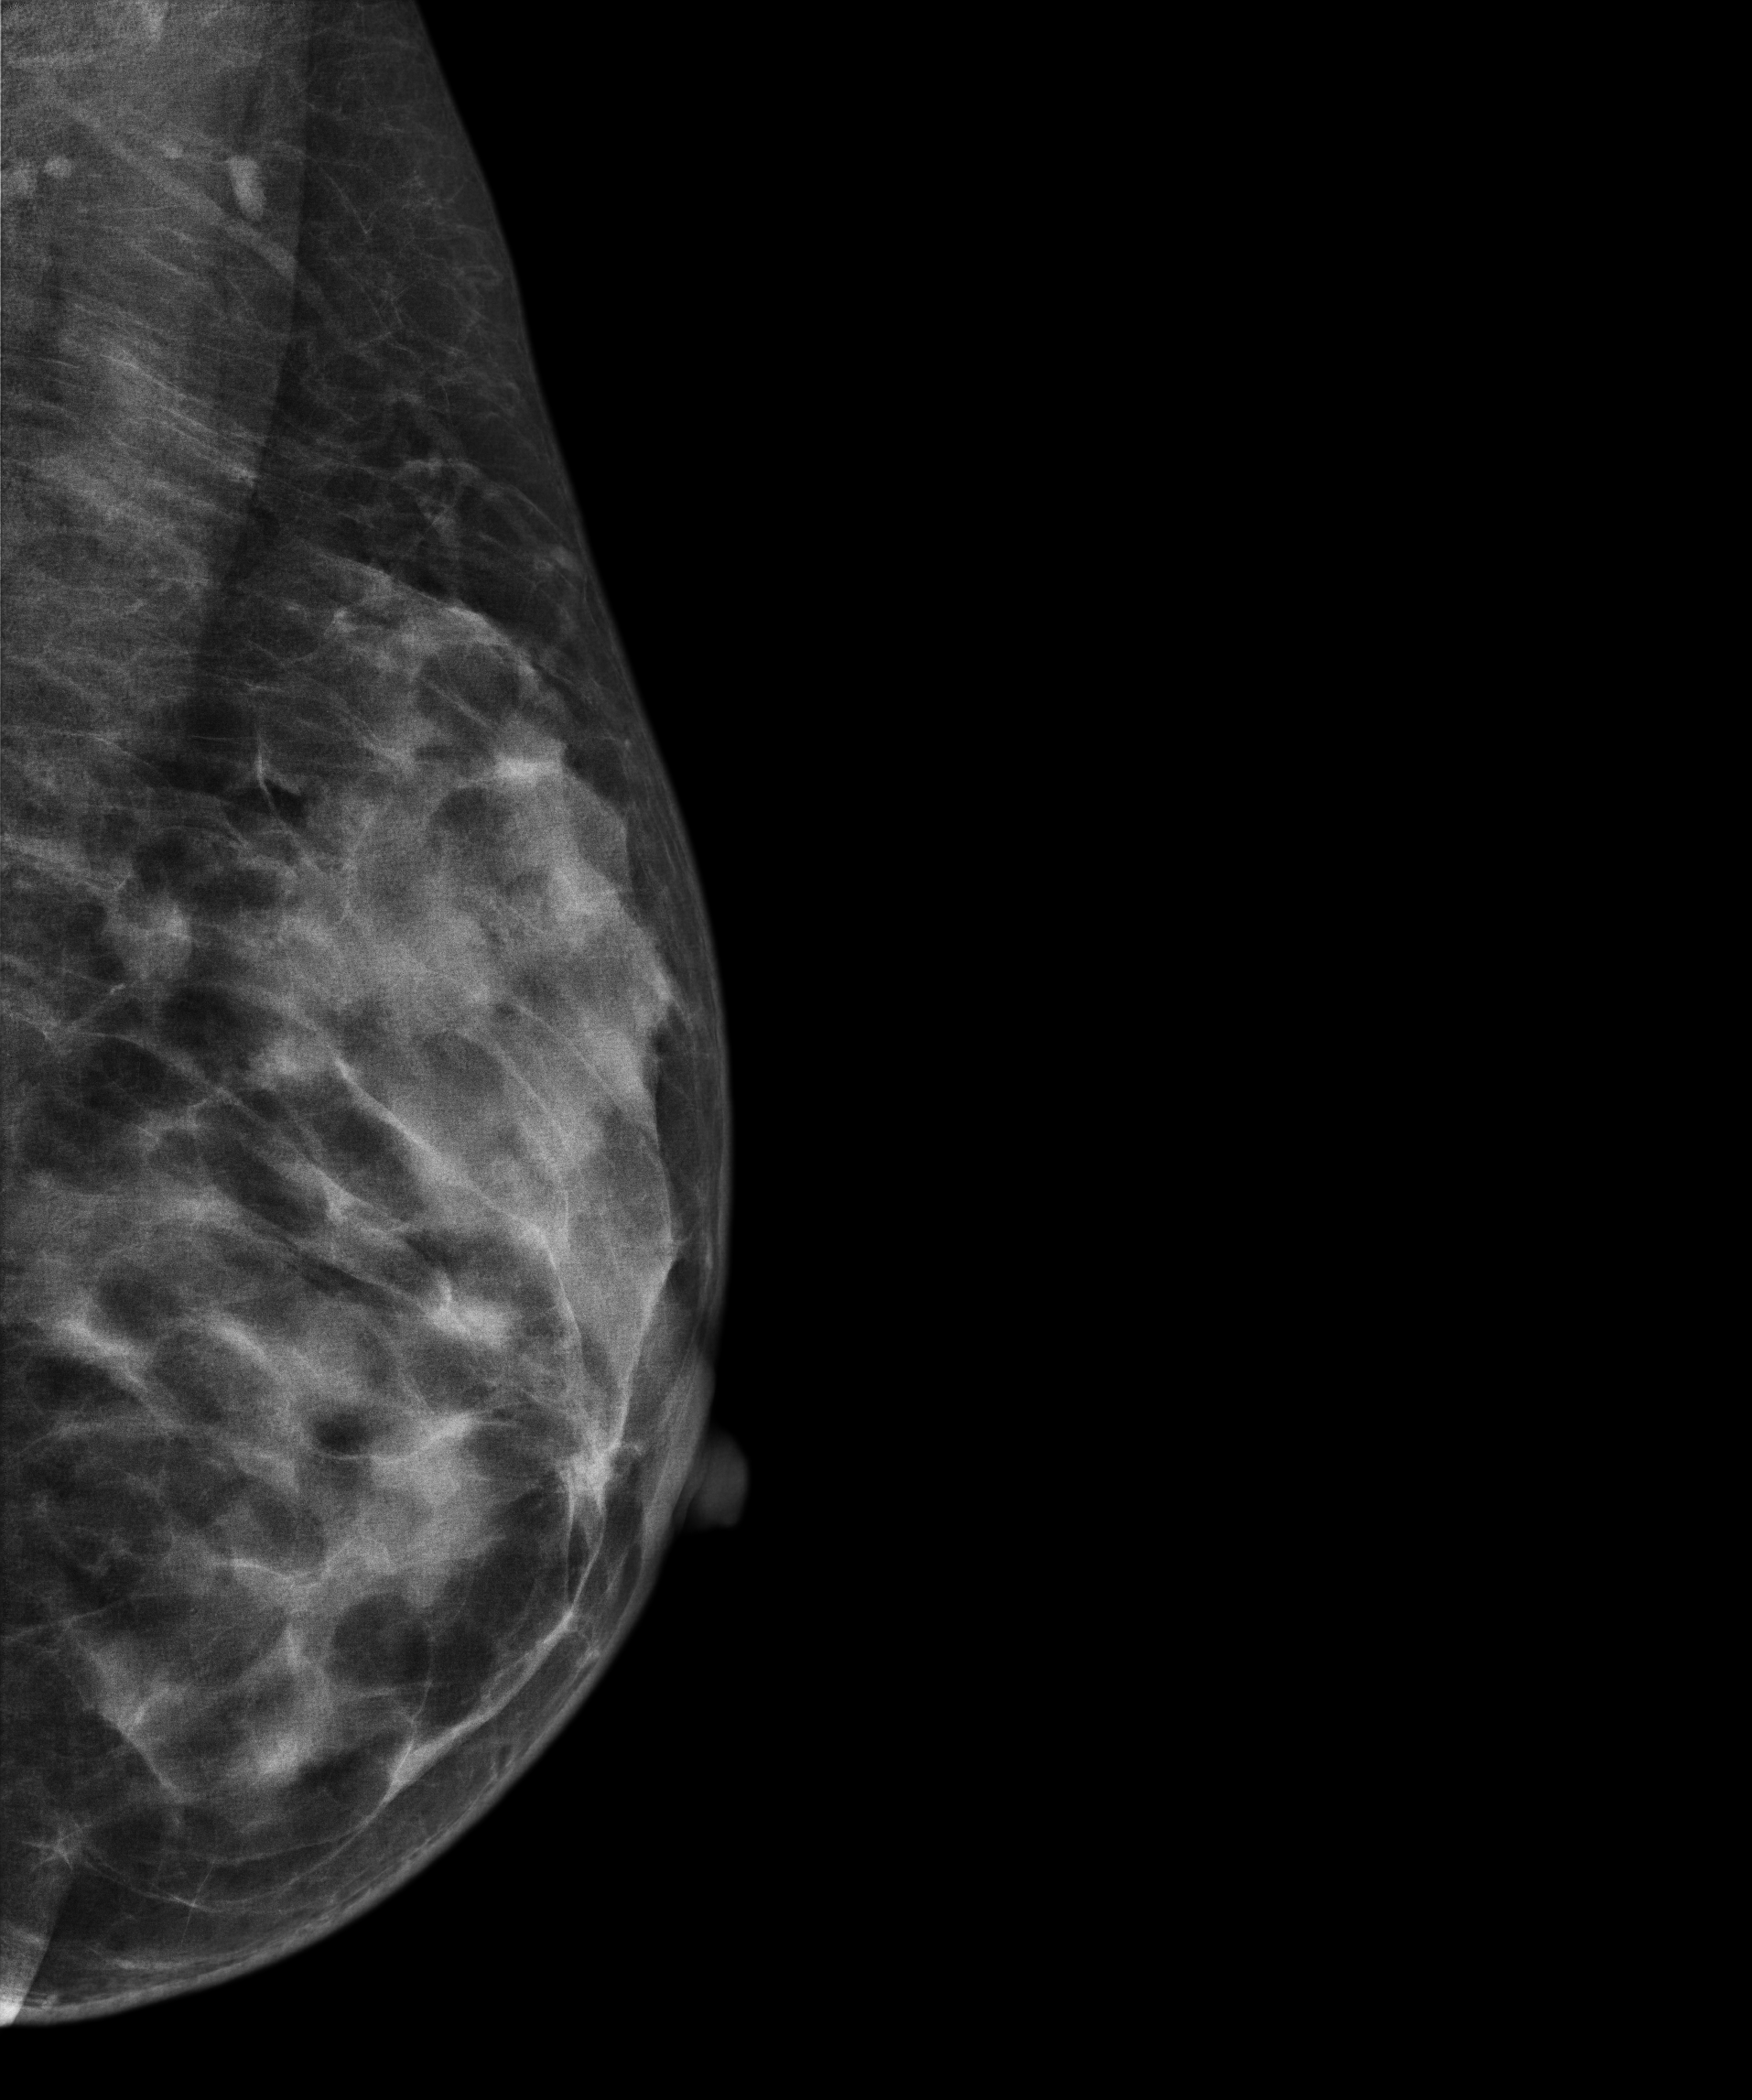
Mammogram, left breast, MLO view. Patient age 40.
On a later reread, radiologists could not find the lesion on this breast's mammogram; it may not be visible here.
This breast has a mass, biopsy-proven malignant. Molecular subtype: luminal A.